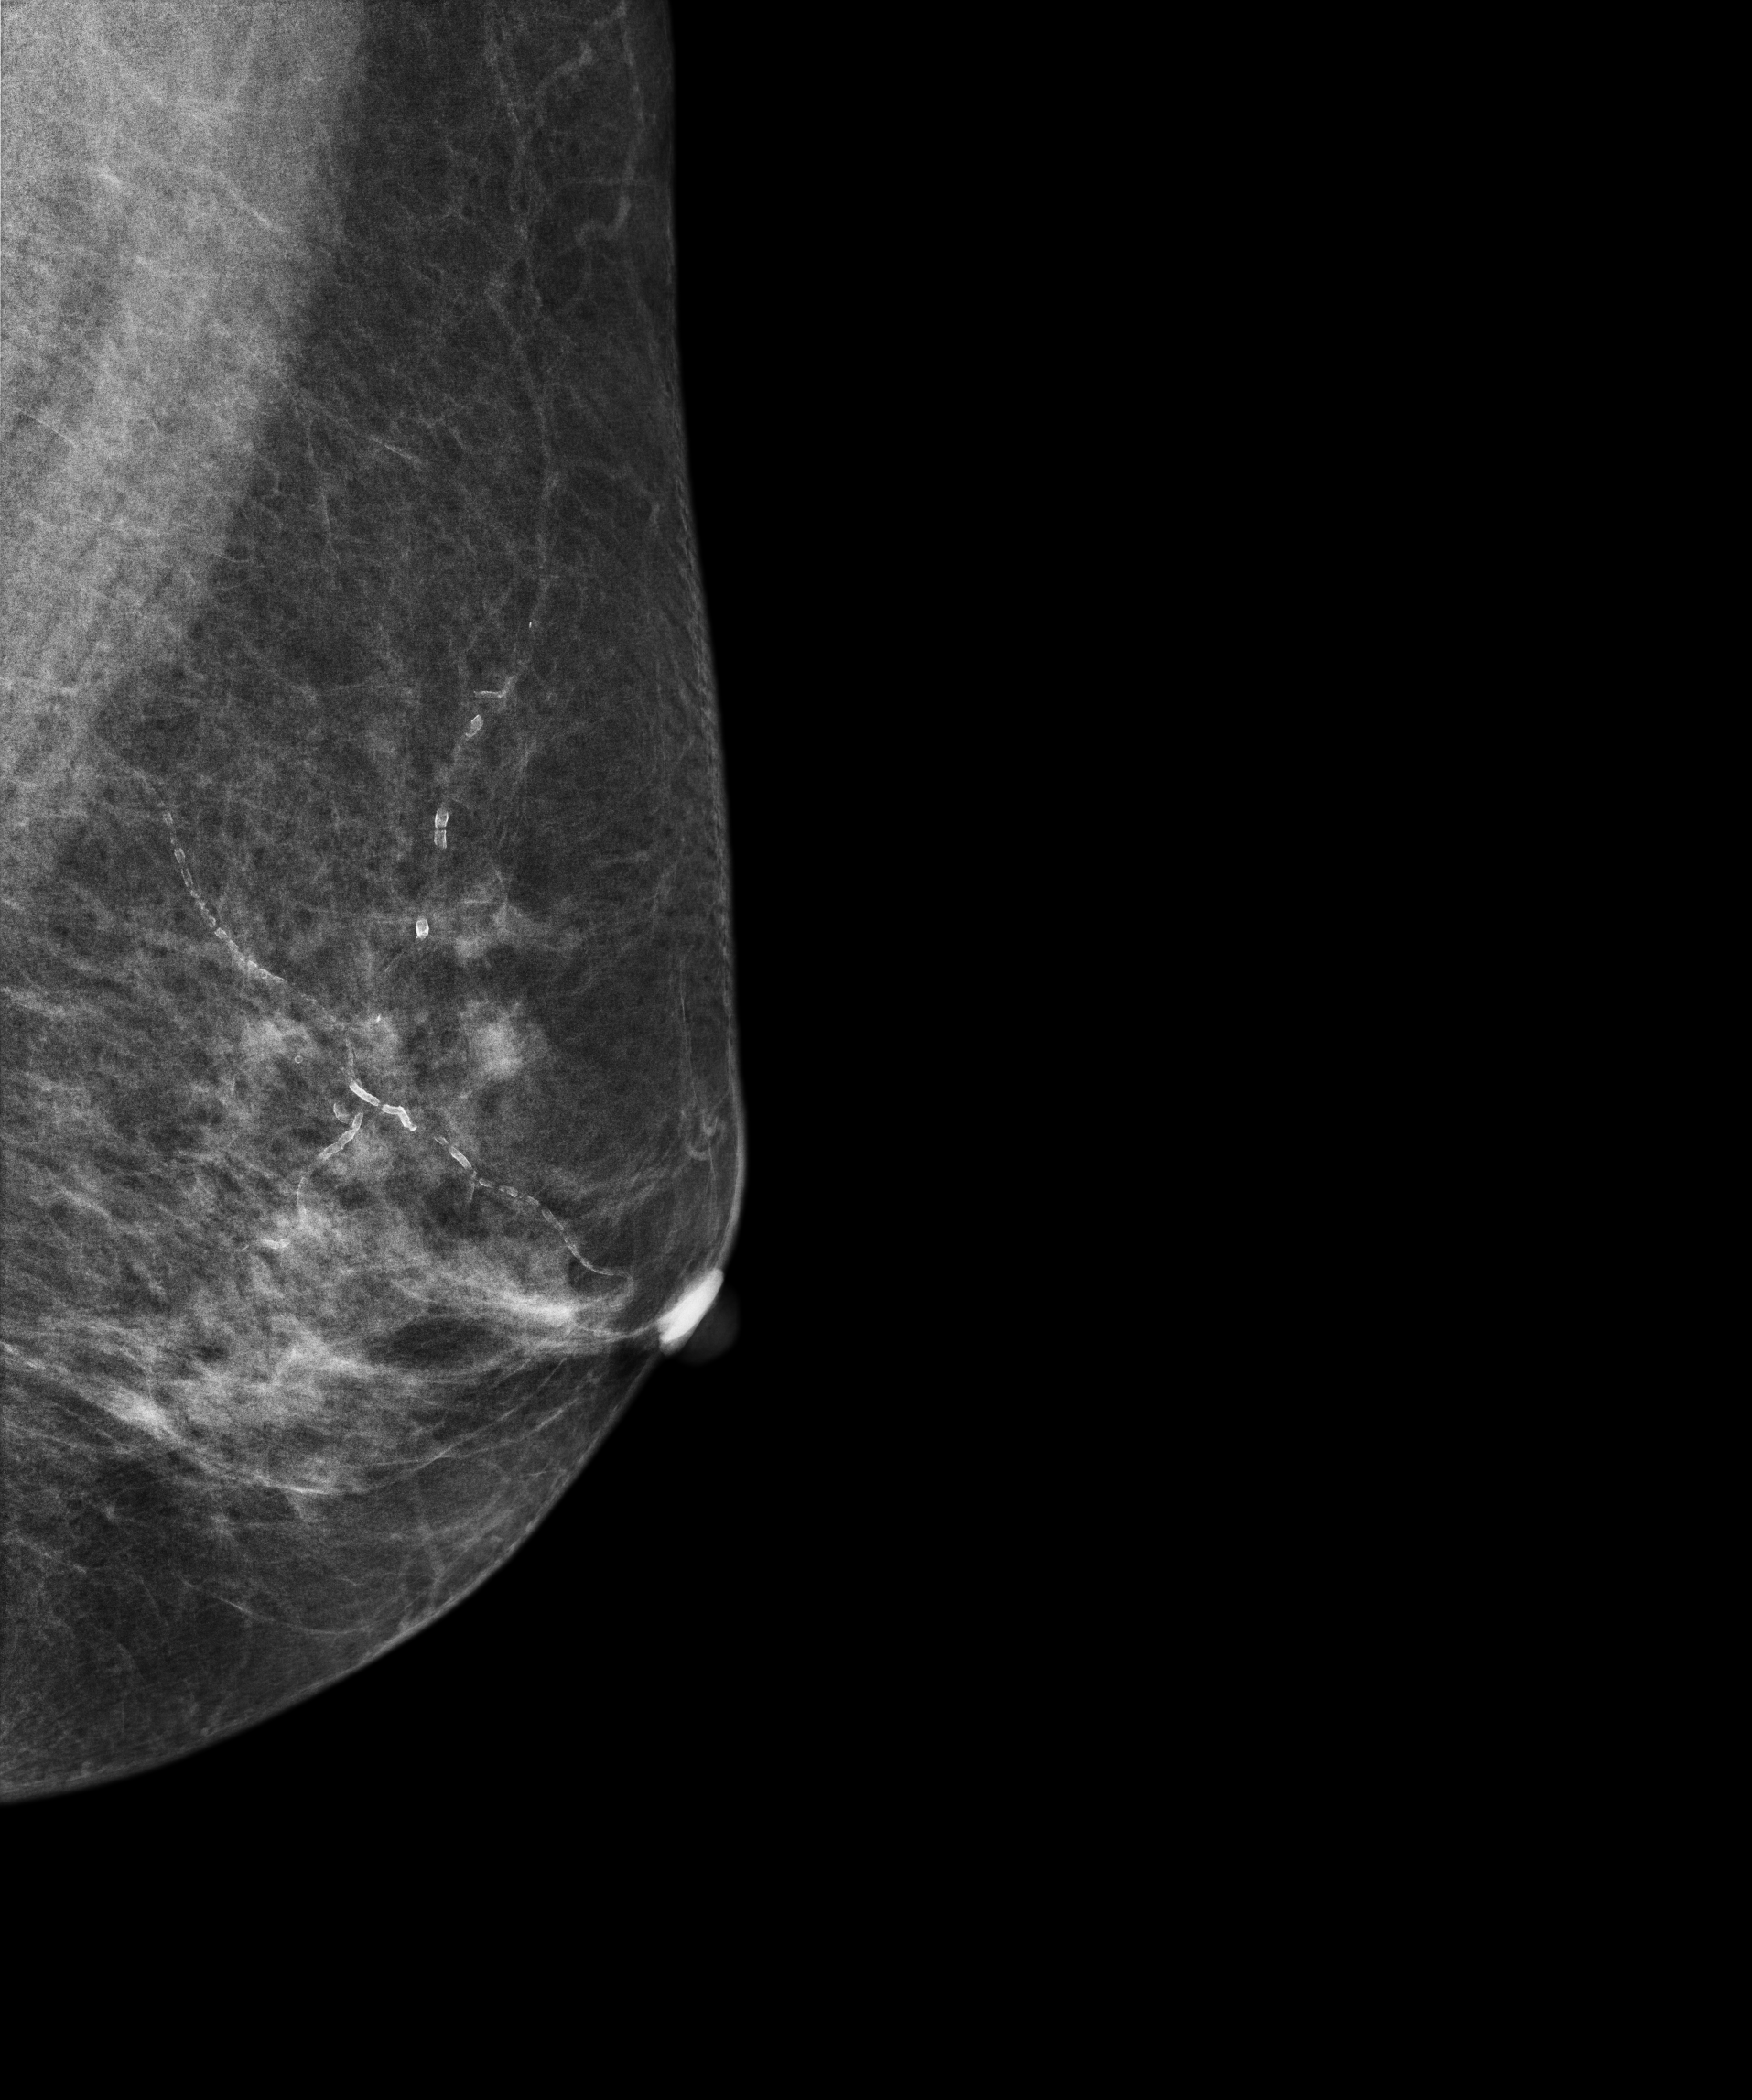
Mammogram, left breast, medio-lateral oblique view. 74-year-old patient.
Contralateral breast — no documented abnormality on this side.